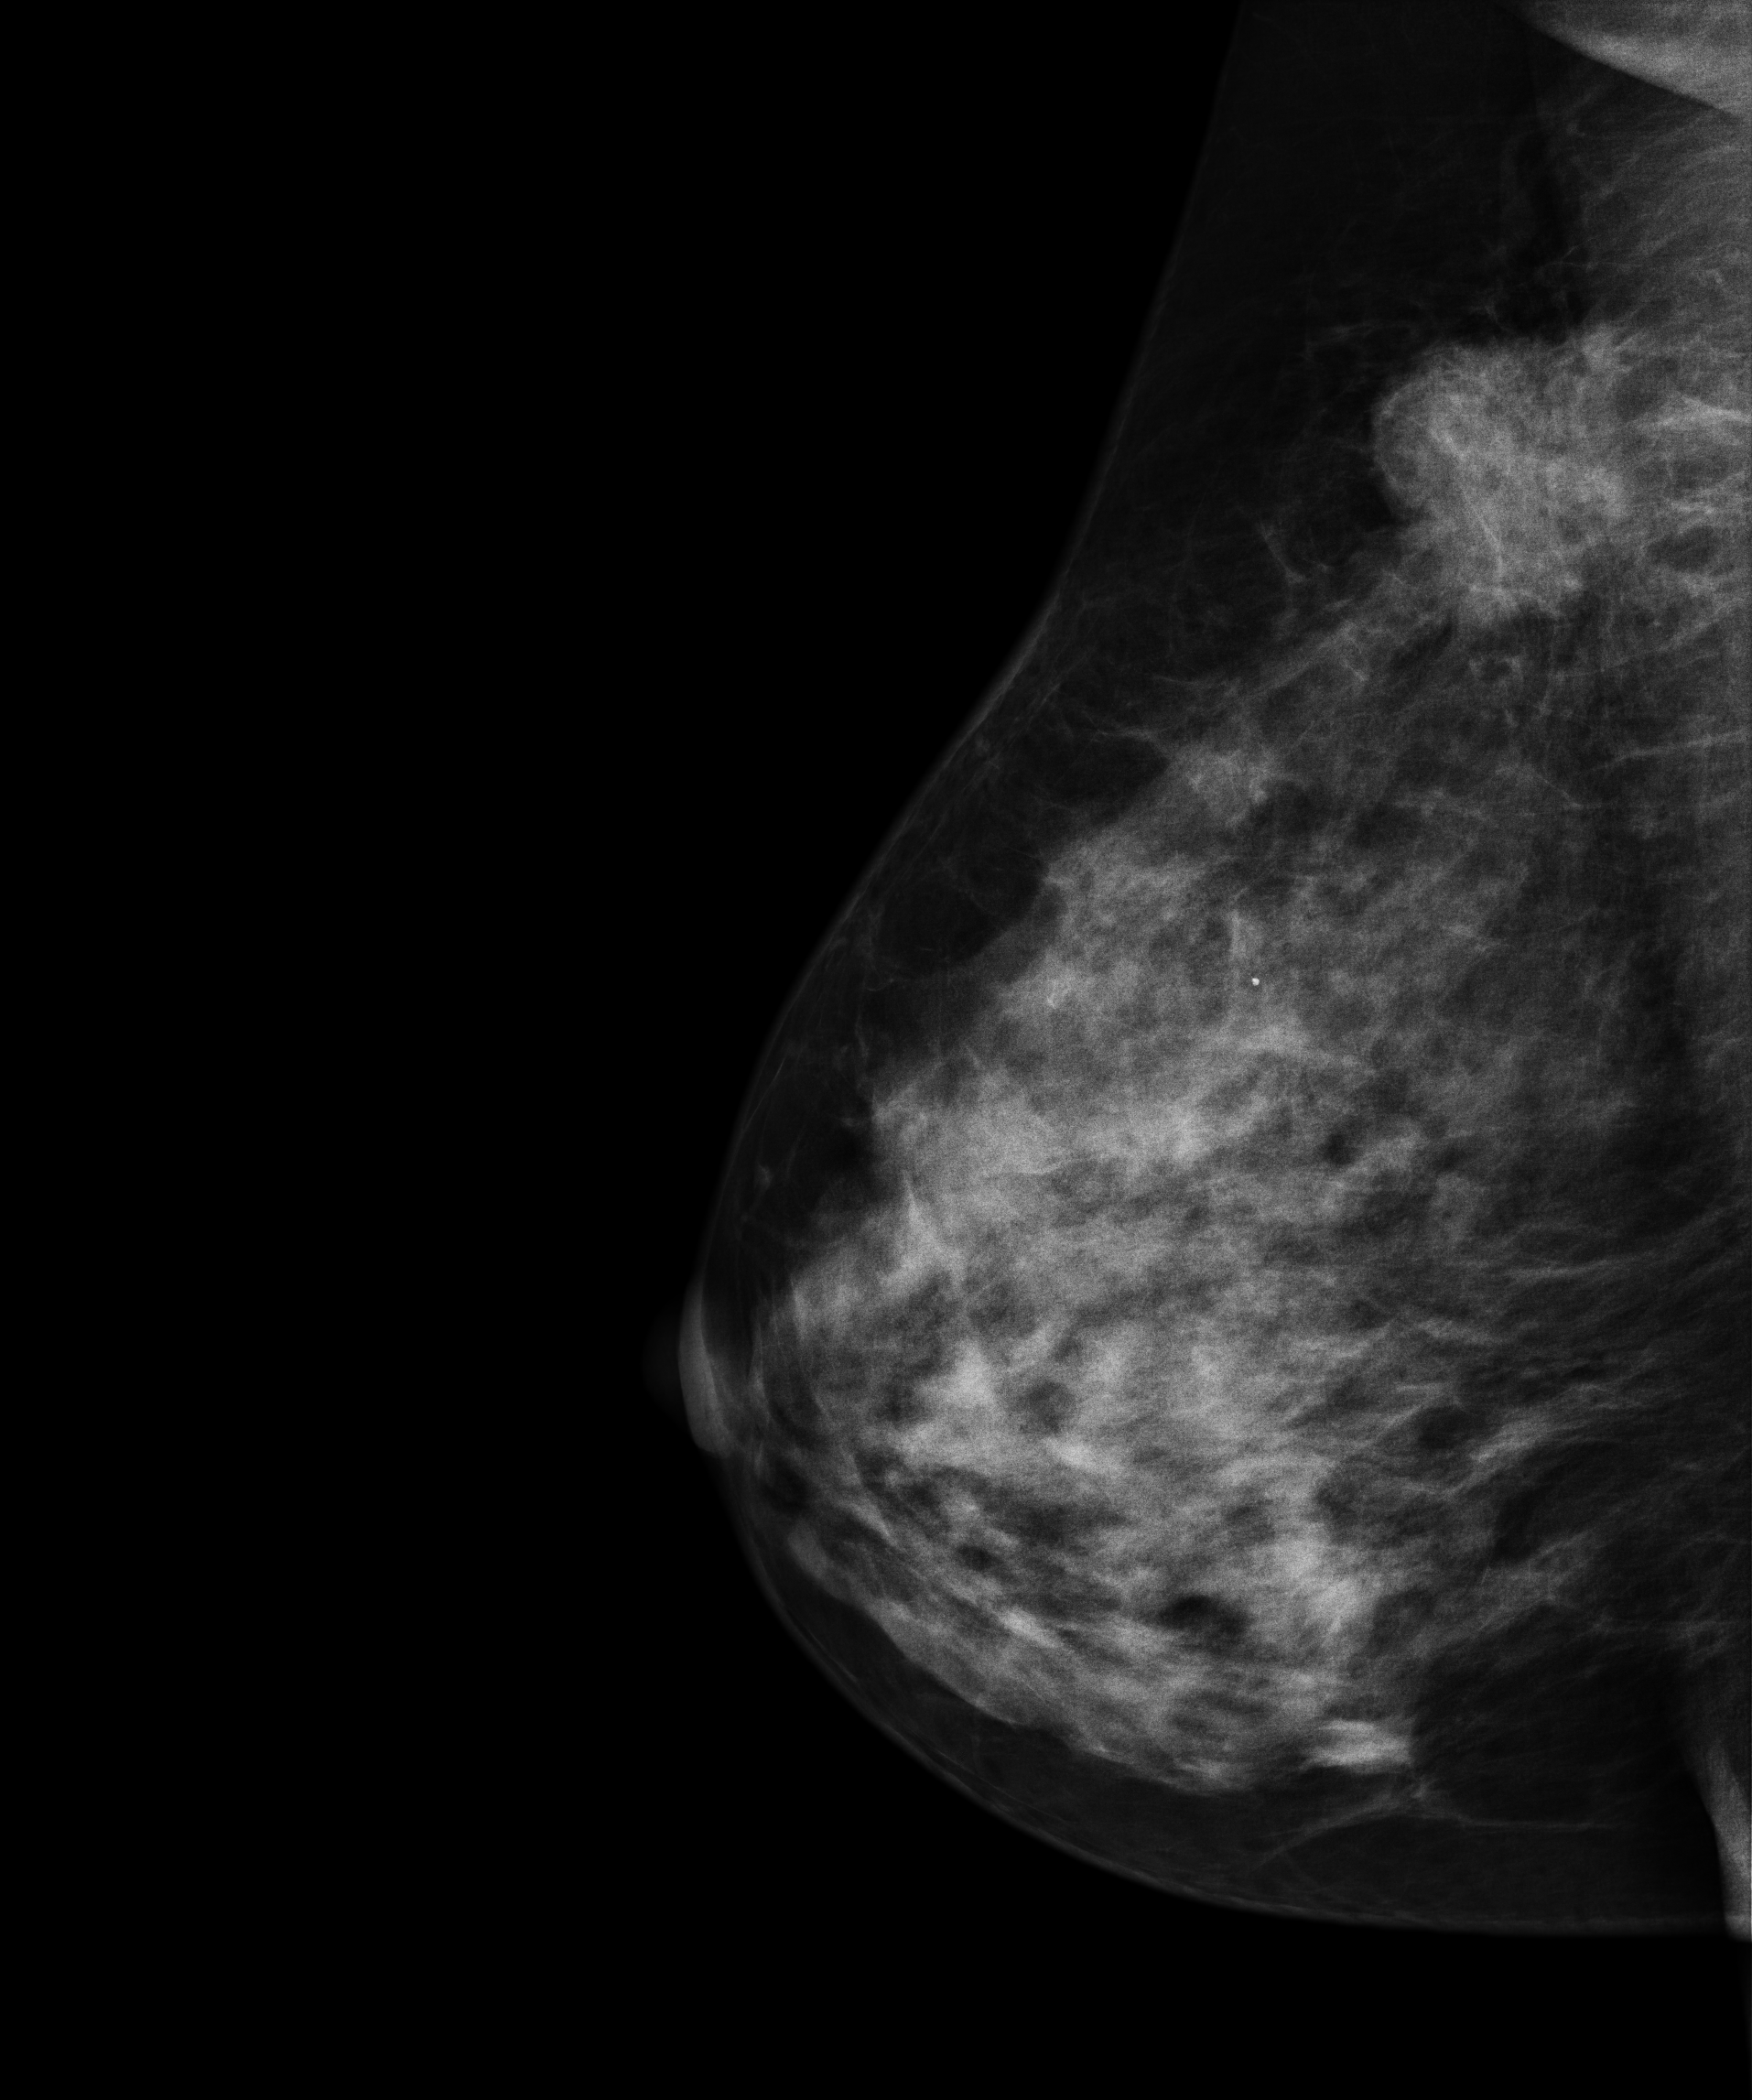
Medio-lateral oblique mammogram of the right breast. 49 y/o patient.
This breast has a mass, histologically confirmed malignant. Molecular subtype: luminal B.